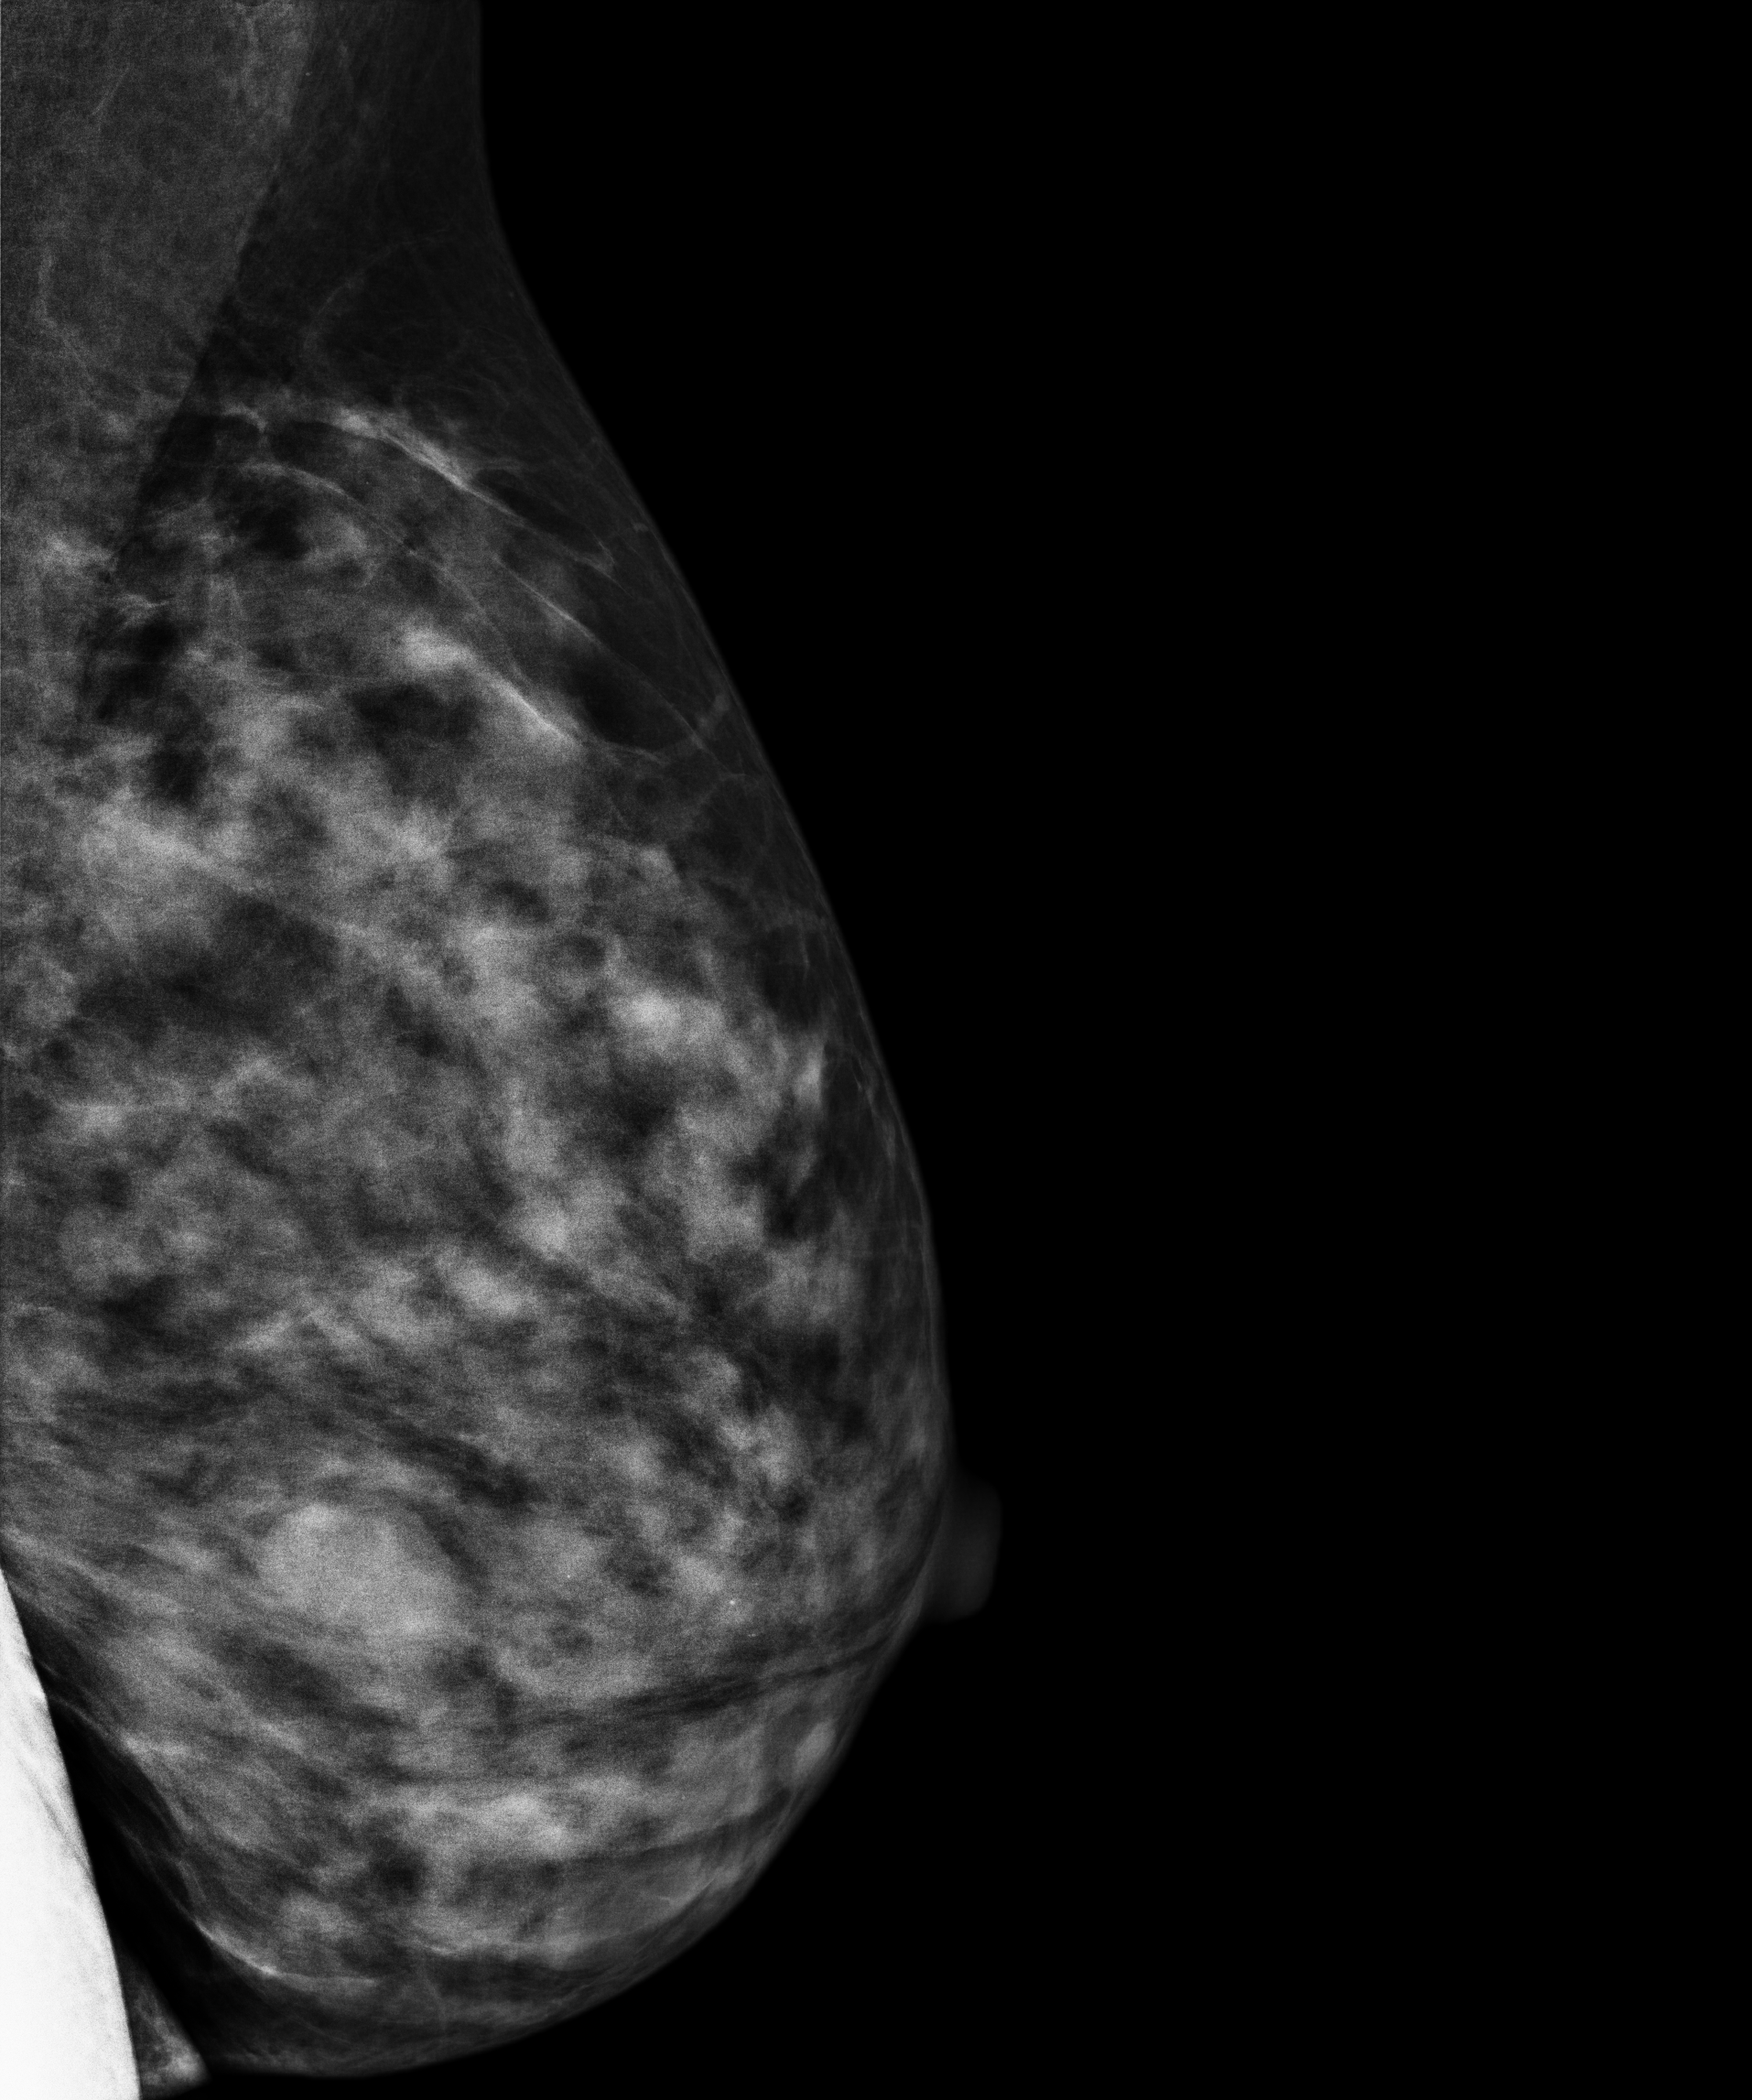
Digital mammography. Left breast, medio-lateral oblique projection. Patient age 40.
This breast has a mass, biopsy-confirmed benign.